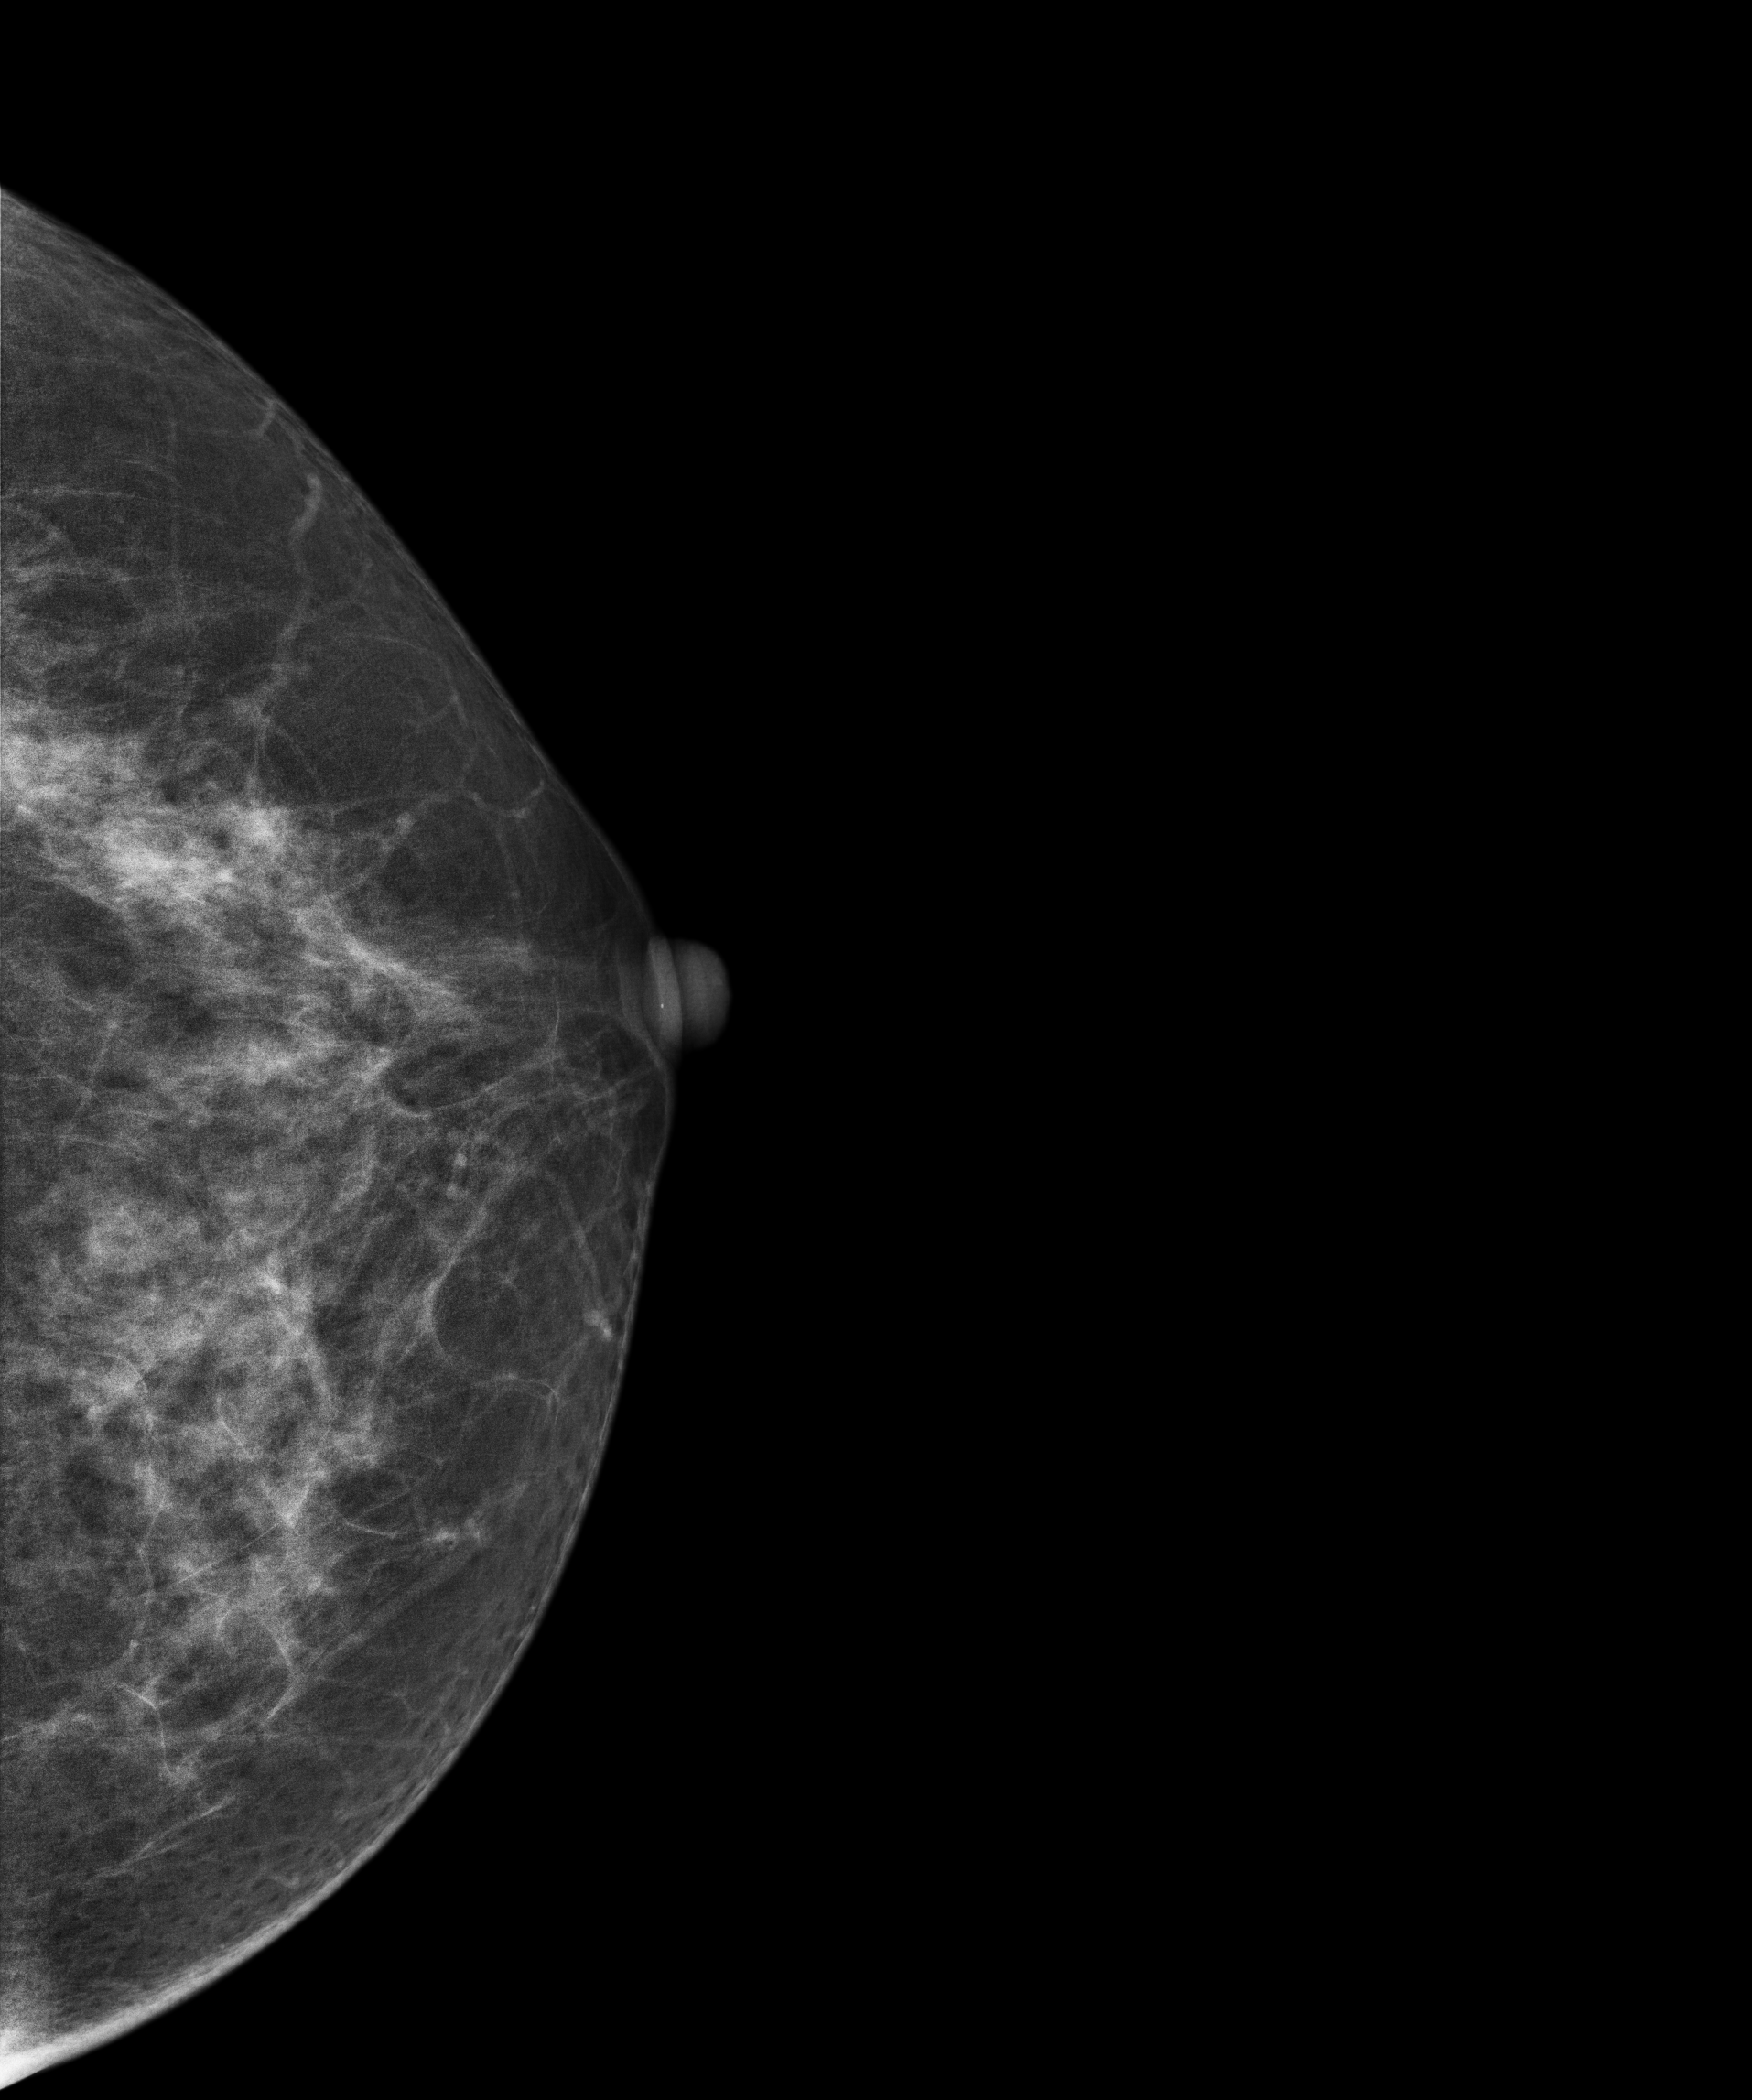
Cranio-caudal mammogram of the left breast. 60-year-old patient.
Contralateral breast — no documented abnormality on this side.